Left-breast mammogram, CC. 39-year-old patient.
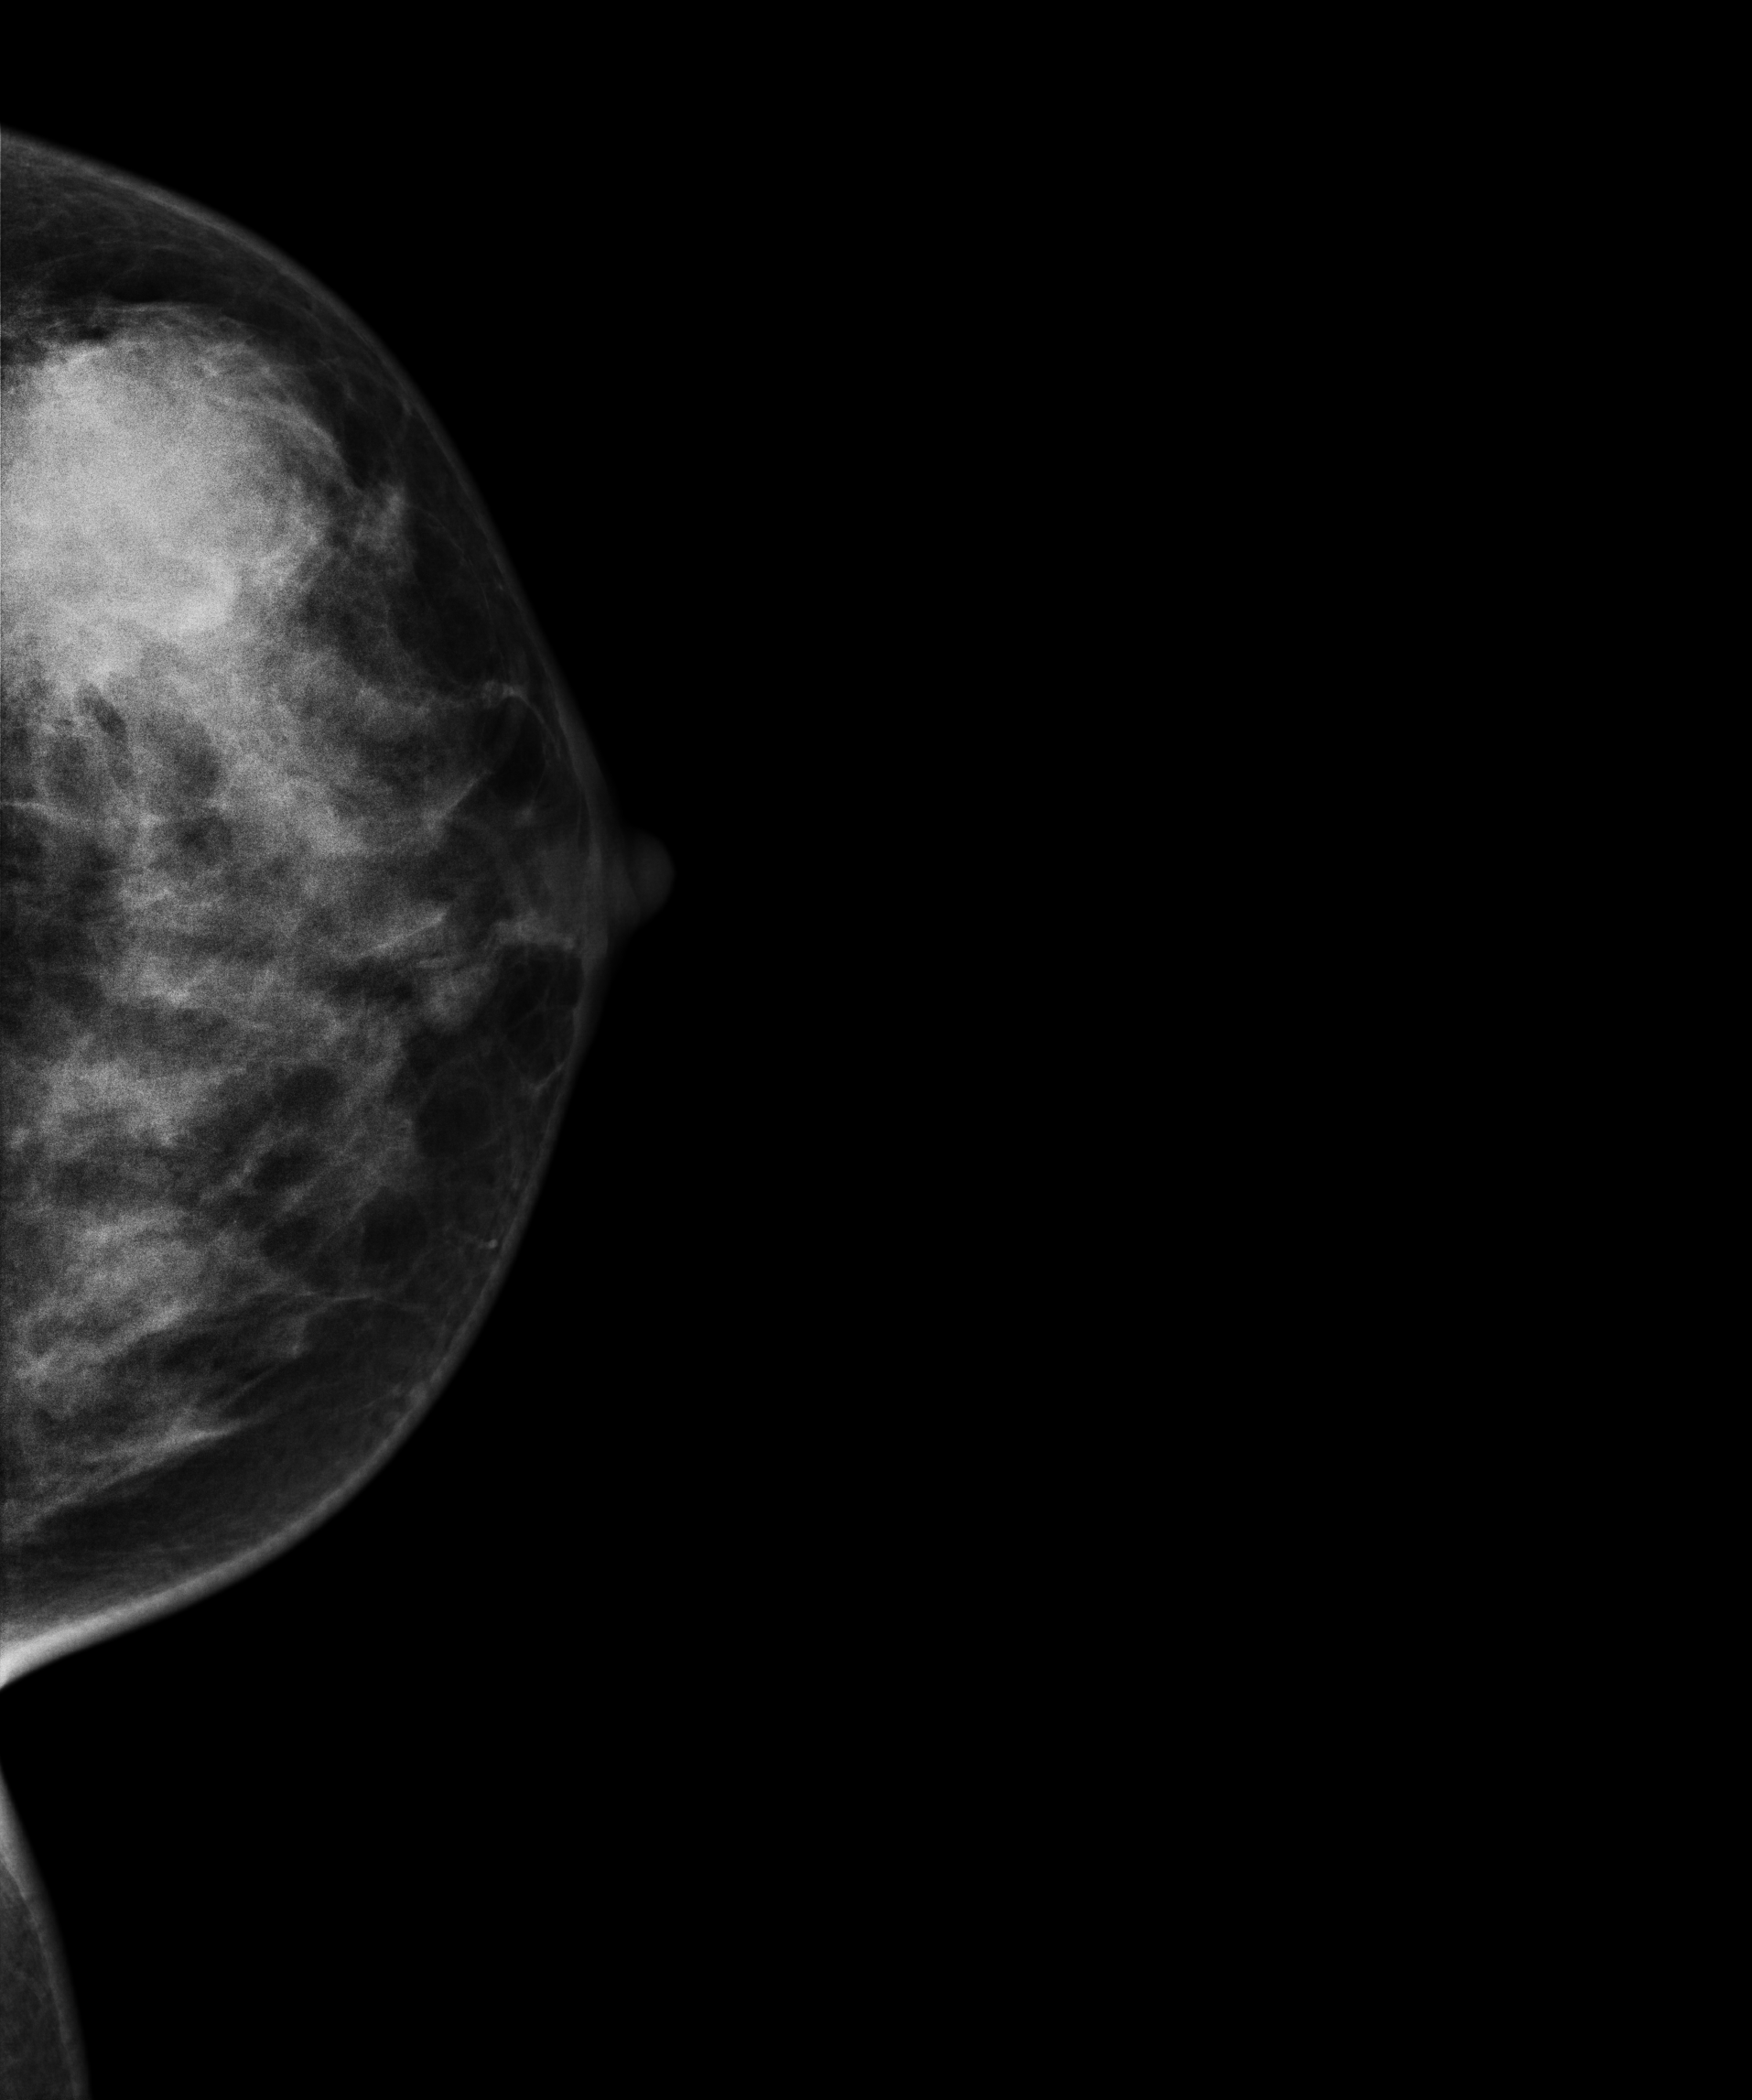
This breast has a mass, pathology-confirmed malignant.